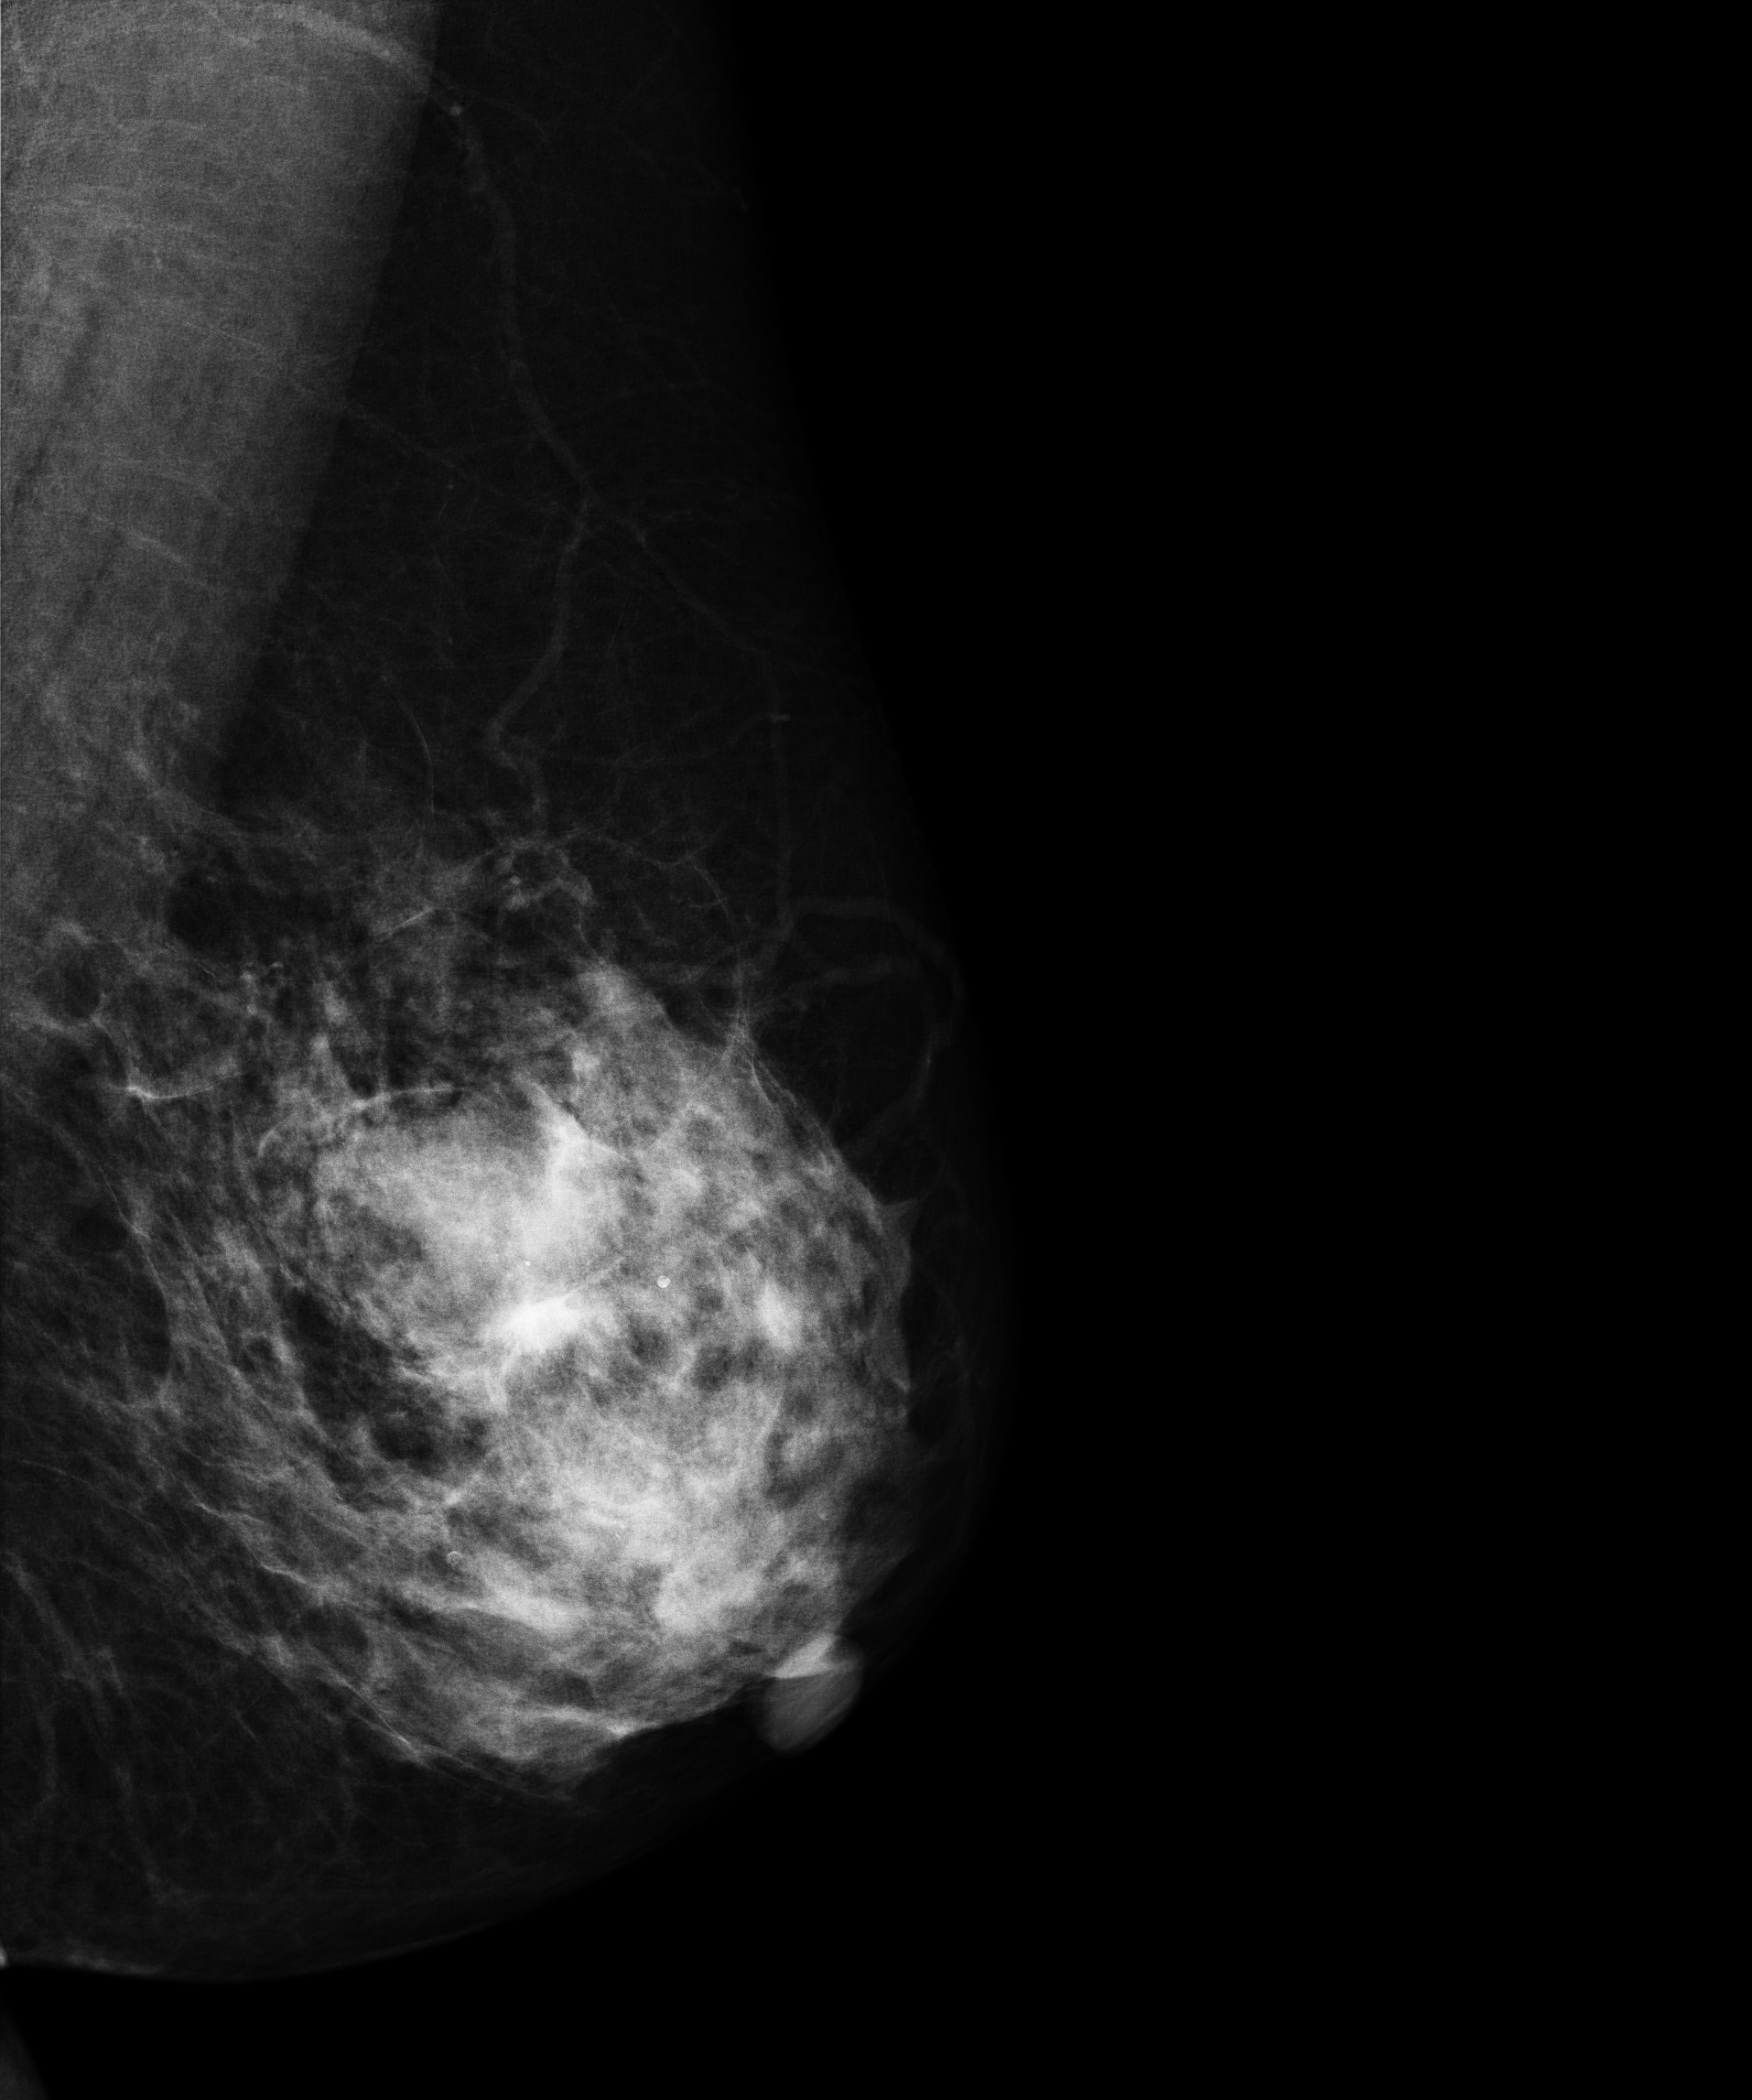
MLO mammogram of the left breast. 58 y/o patient.
This breast has a mass and calcifications, pathology-confirmed malignant.